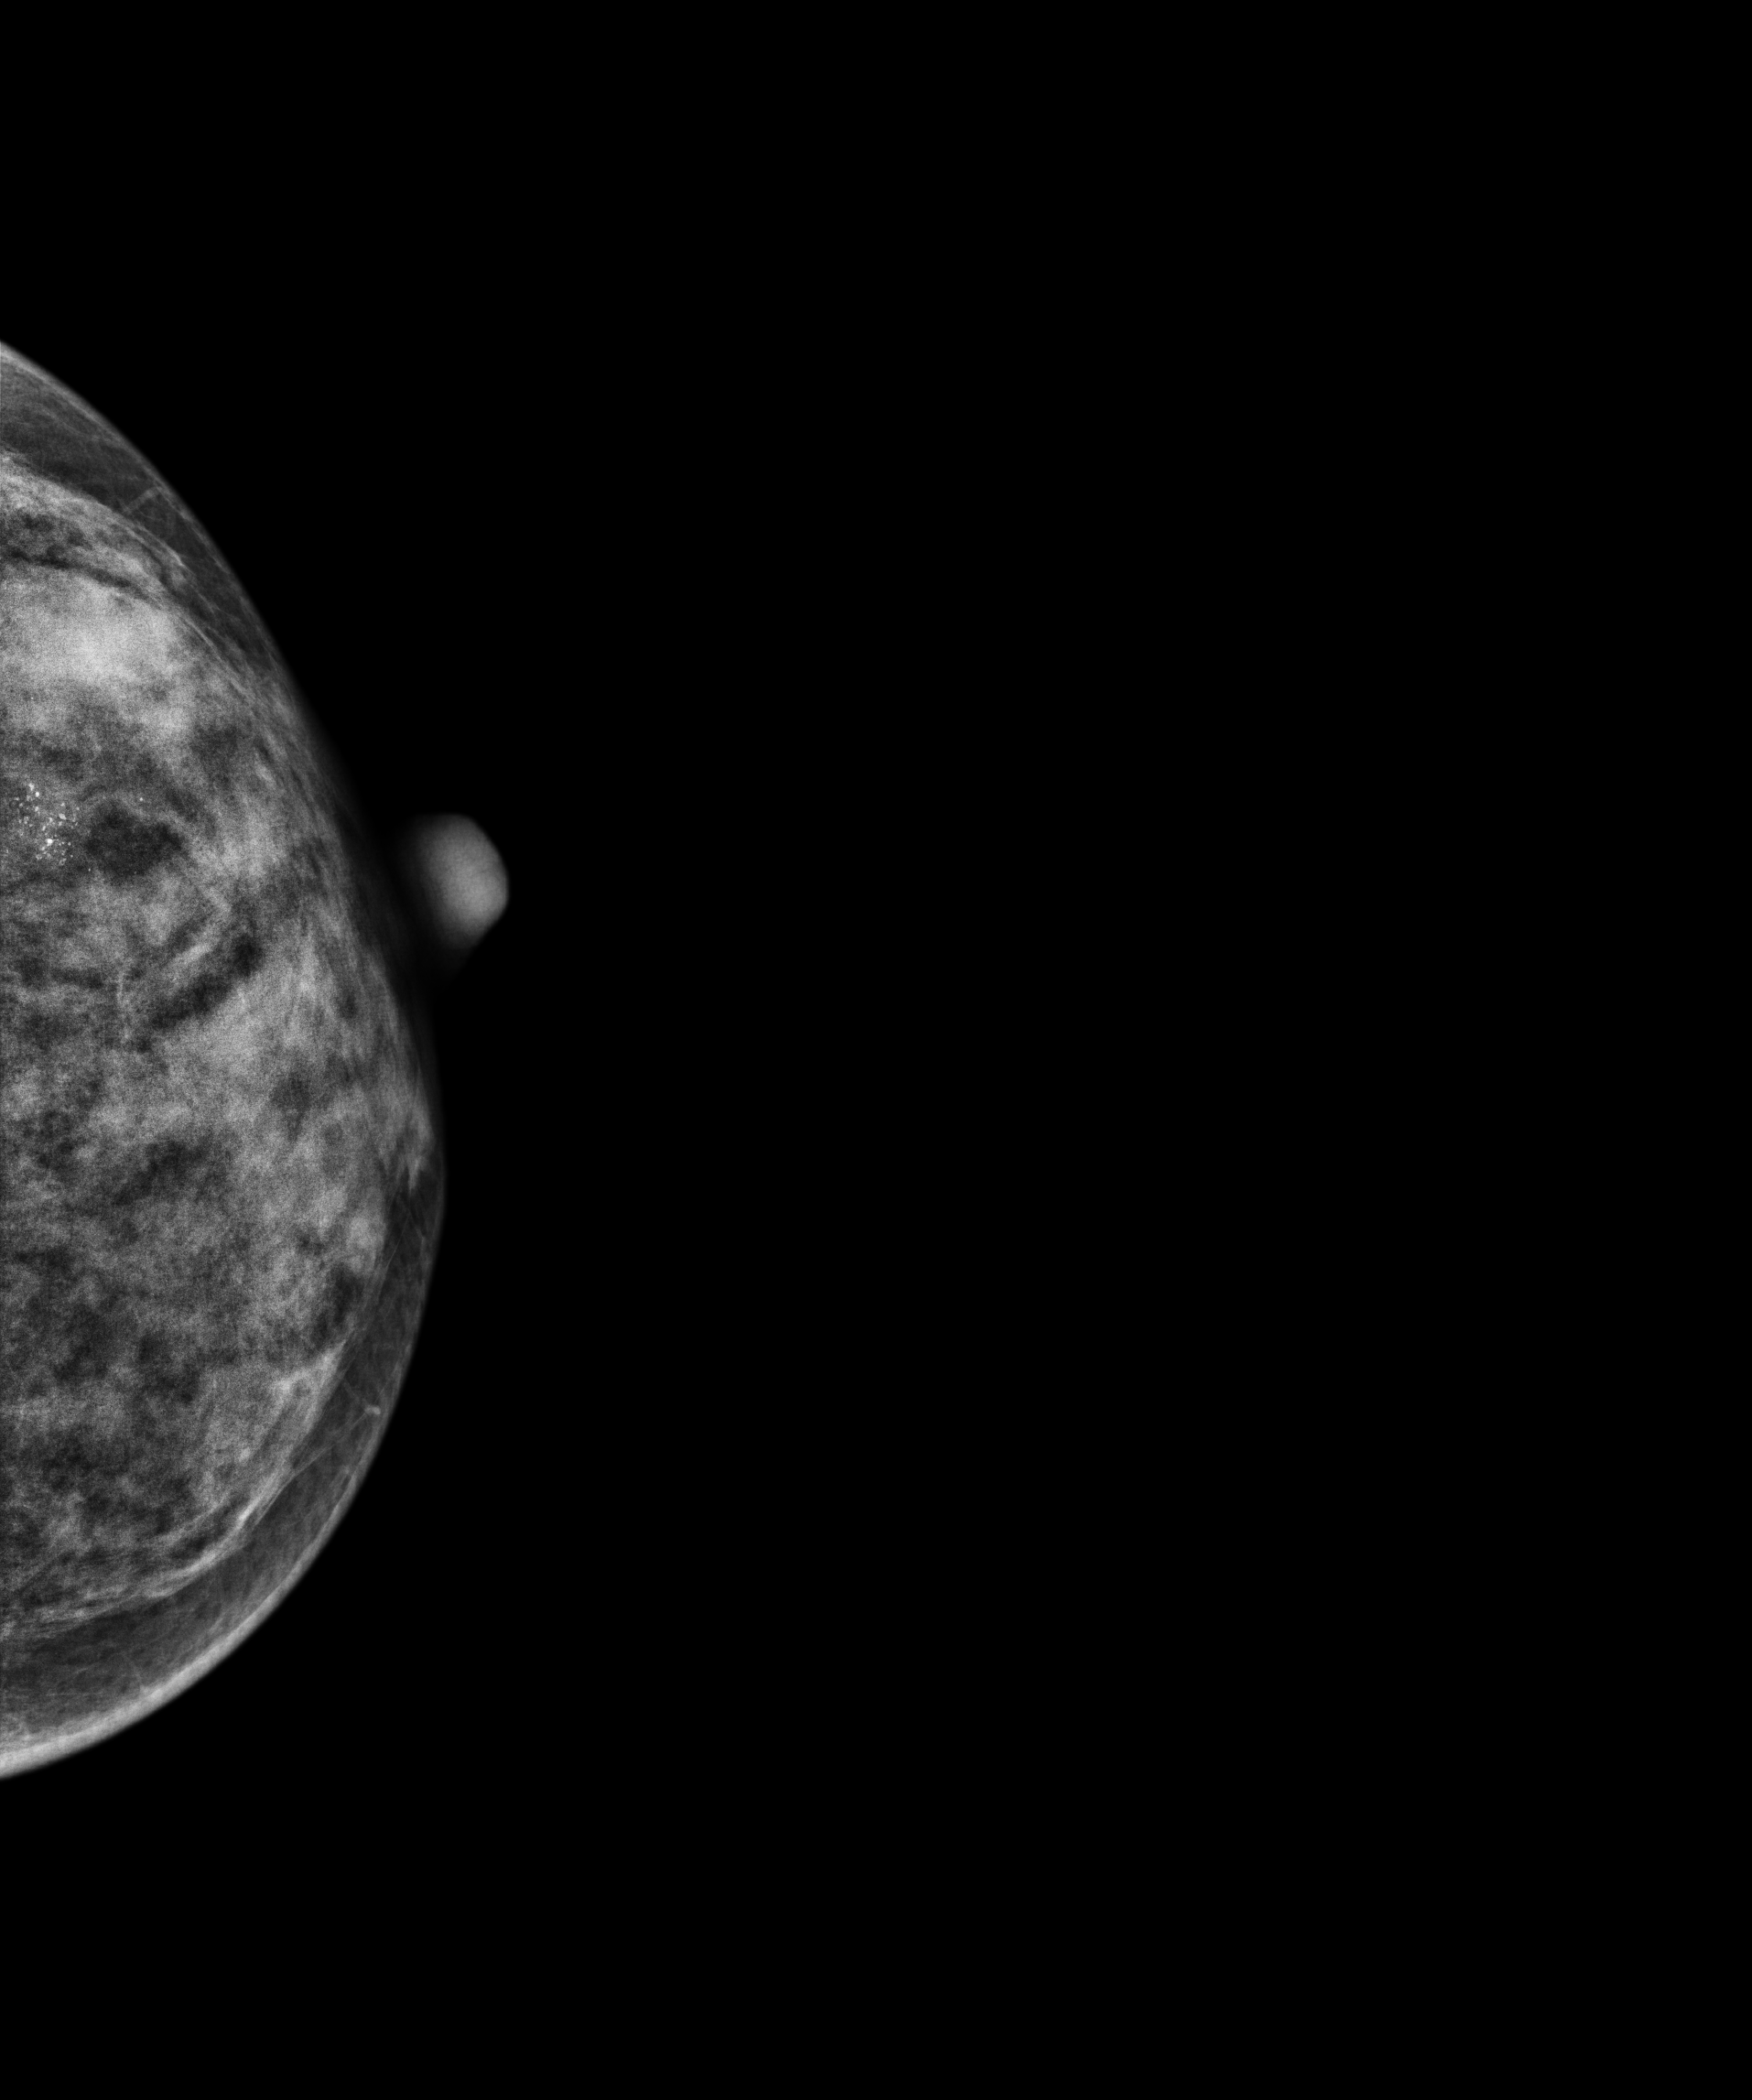
Cranio-caudal mammogram of the left breast. Patient age 47.
This breast has a mass and calcifications, pathology-confirmed malignant. Molecular subtype: luminal B.